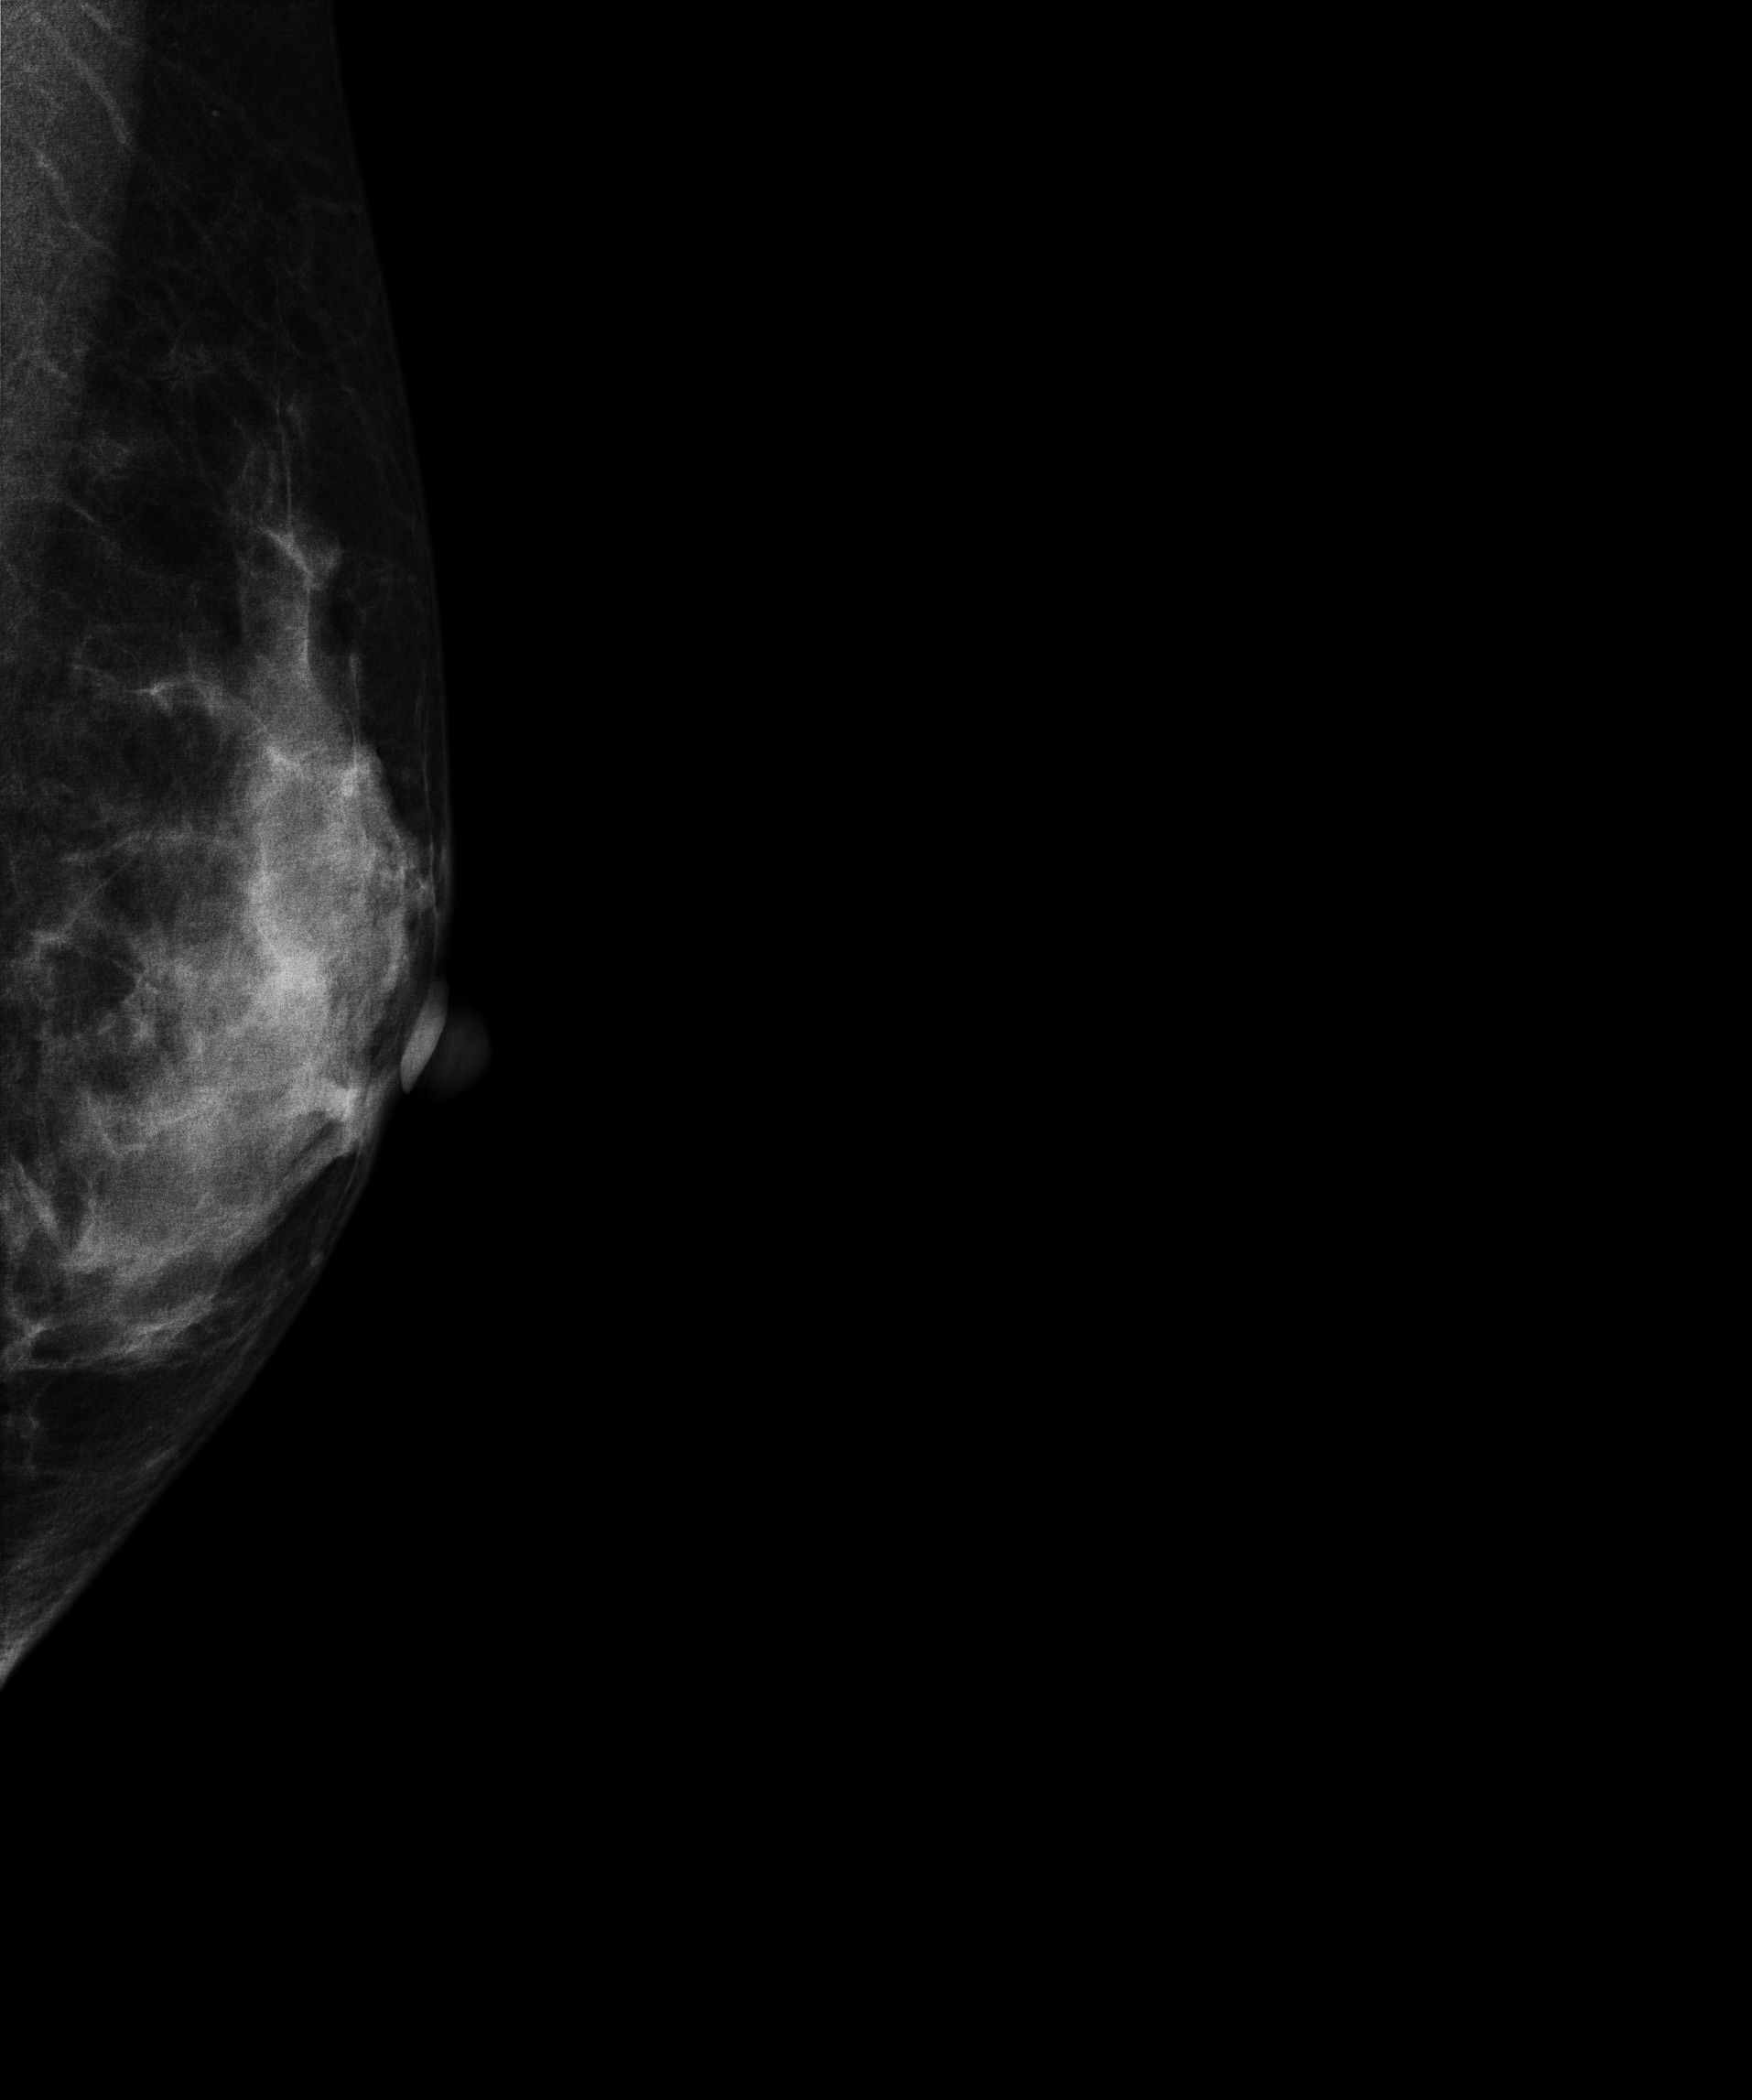
MLO mammogram of the left breast. Patient age 40.
Contralateral breast — no documented abnormality on this side.